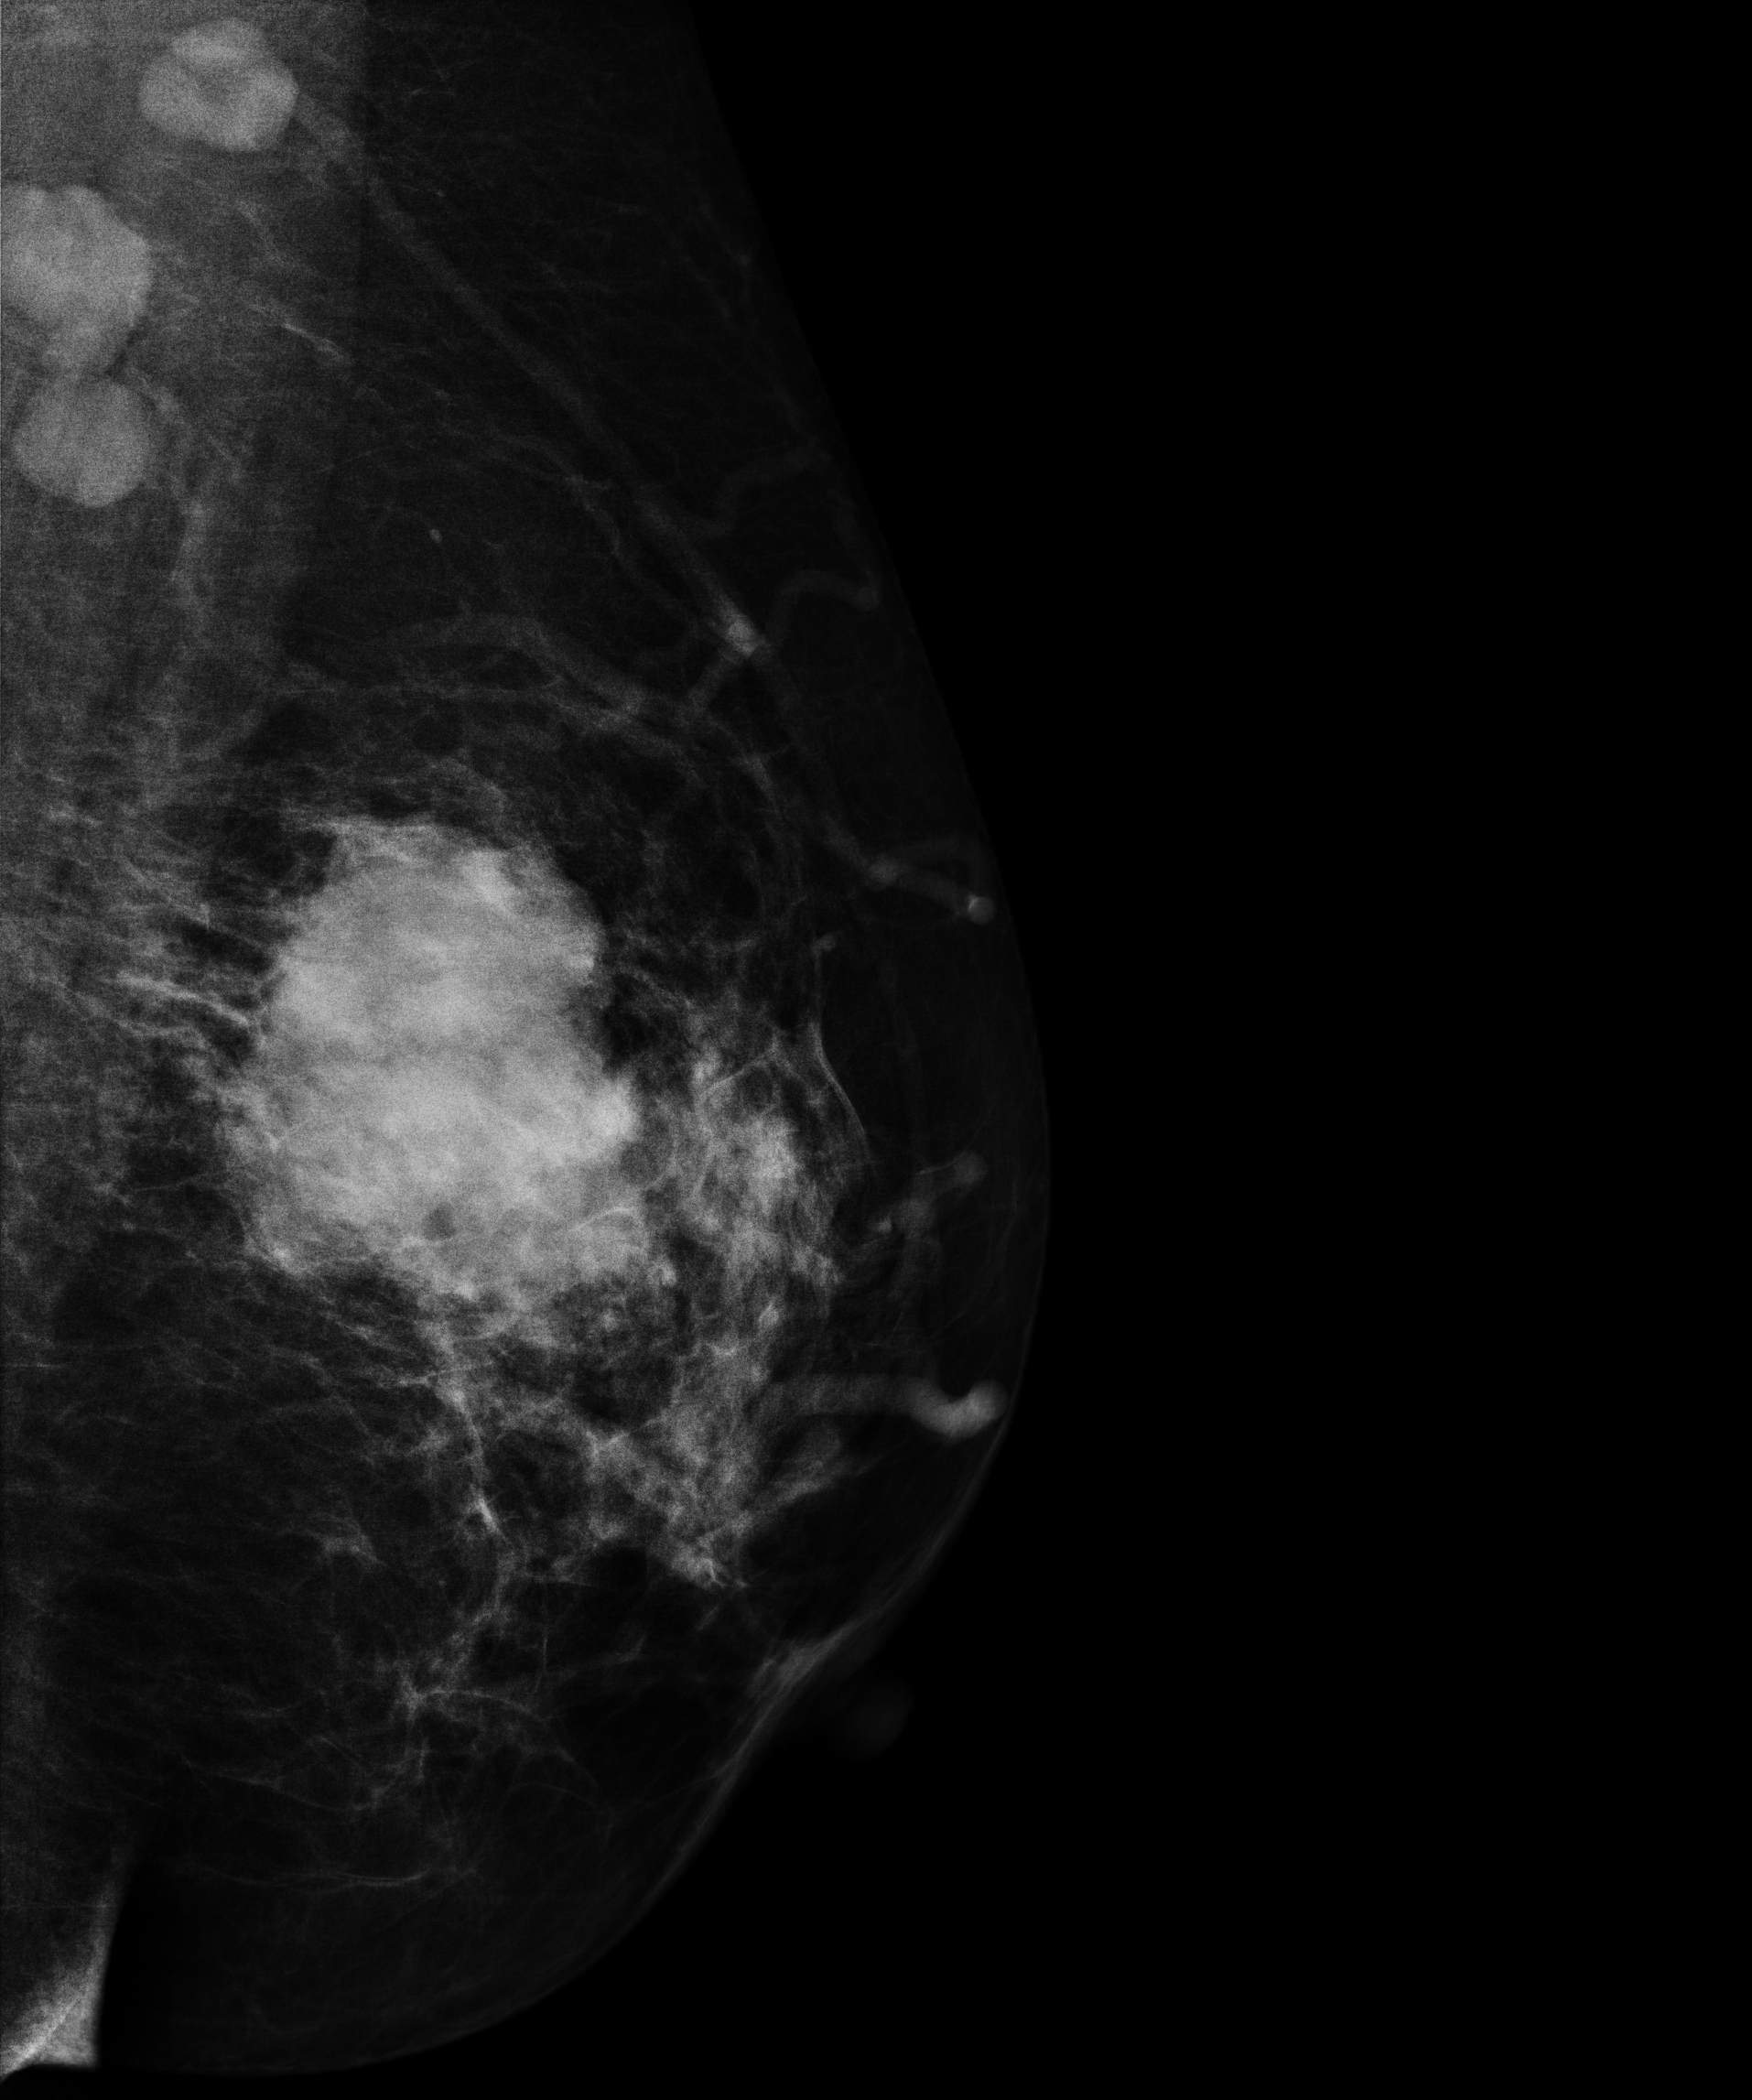
Mammogram, left breast, MLO view. Patient age 48.
This breast has a mass, histologically confirmed malignant. Molecular subtype: luminal B.